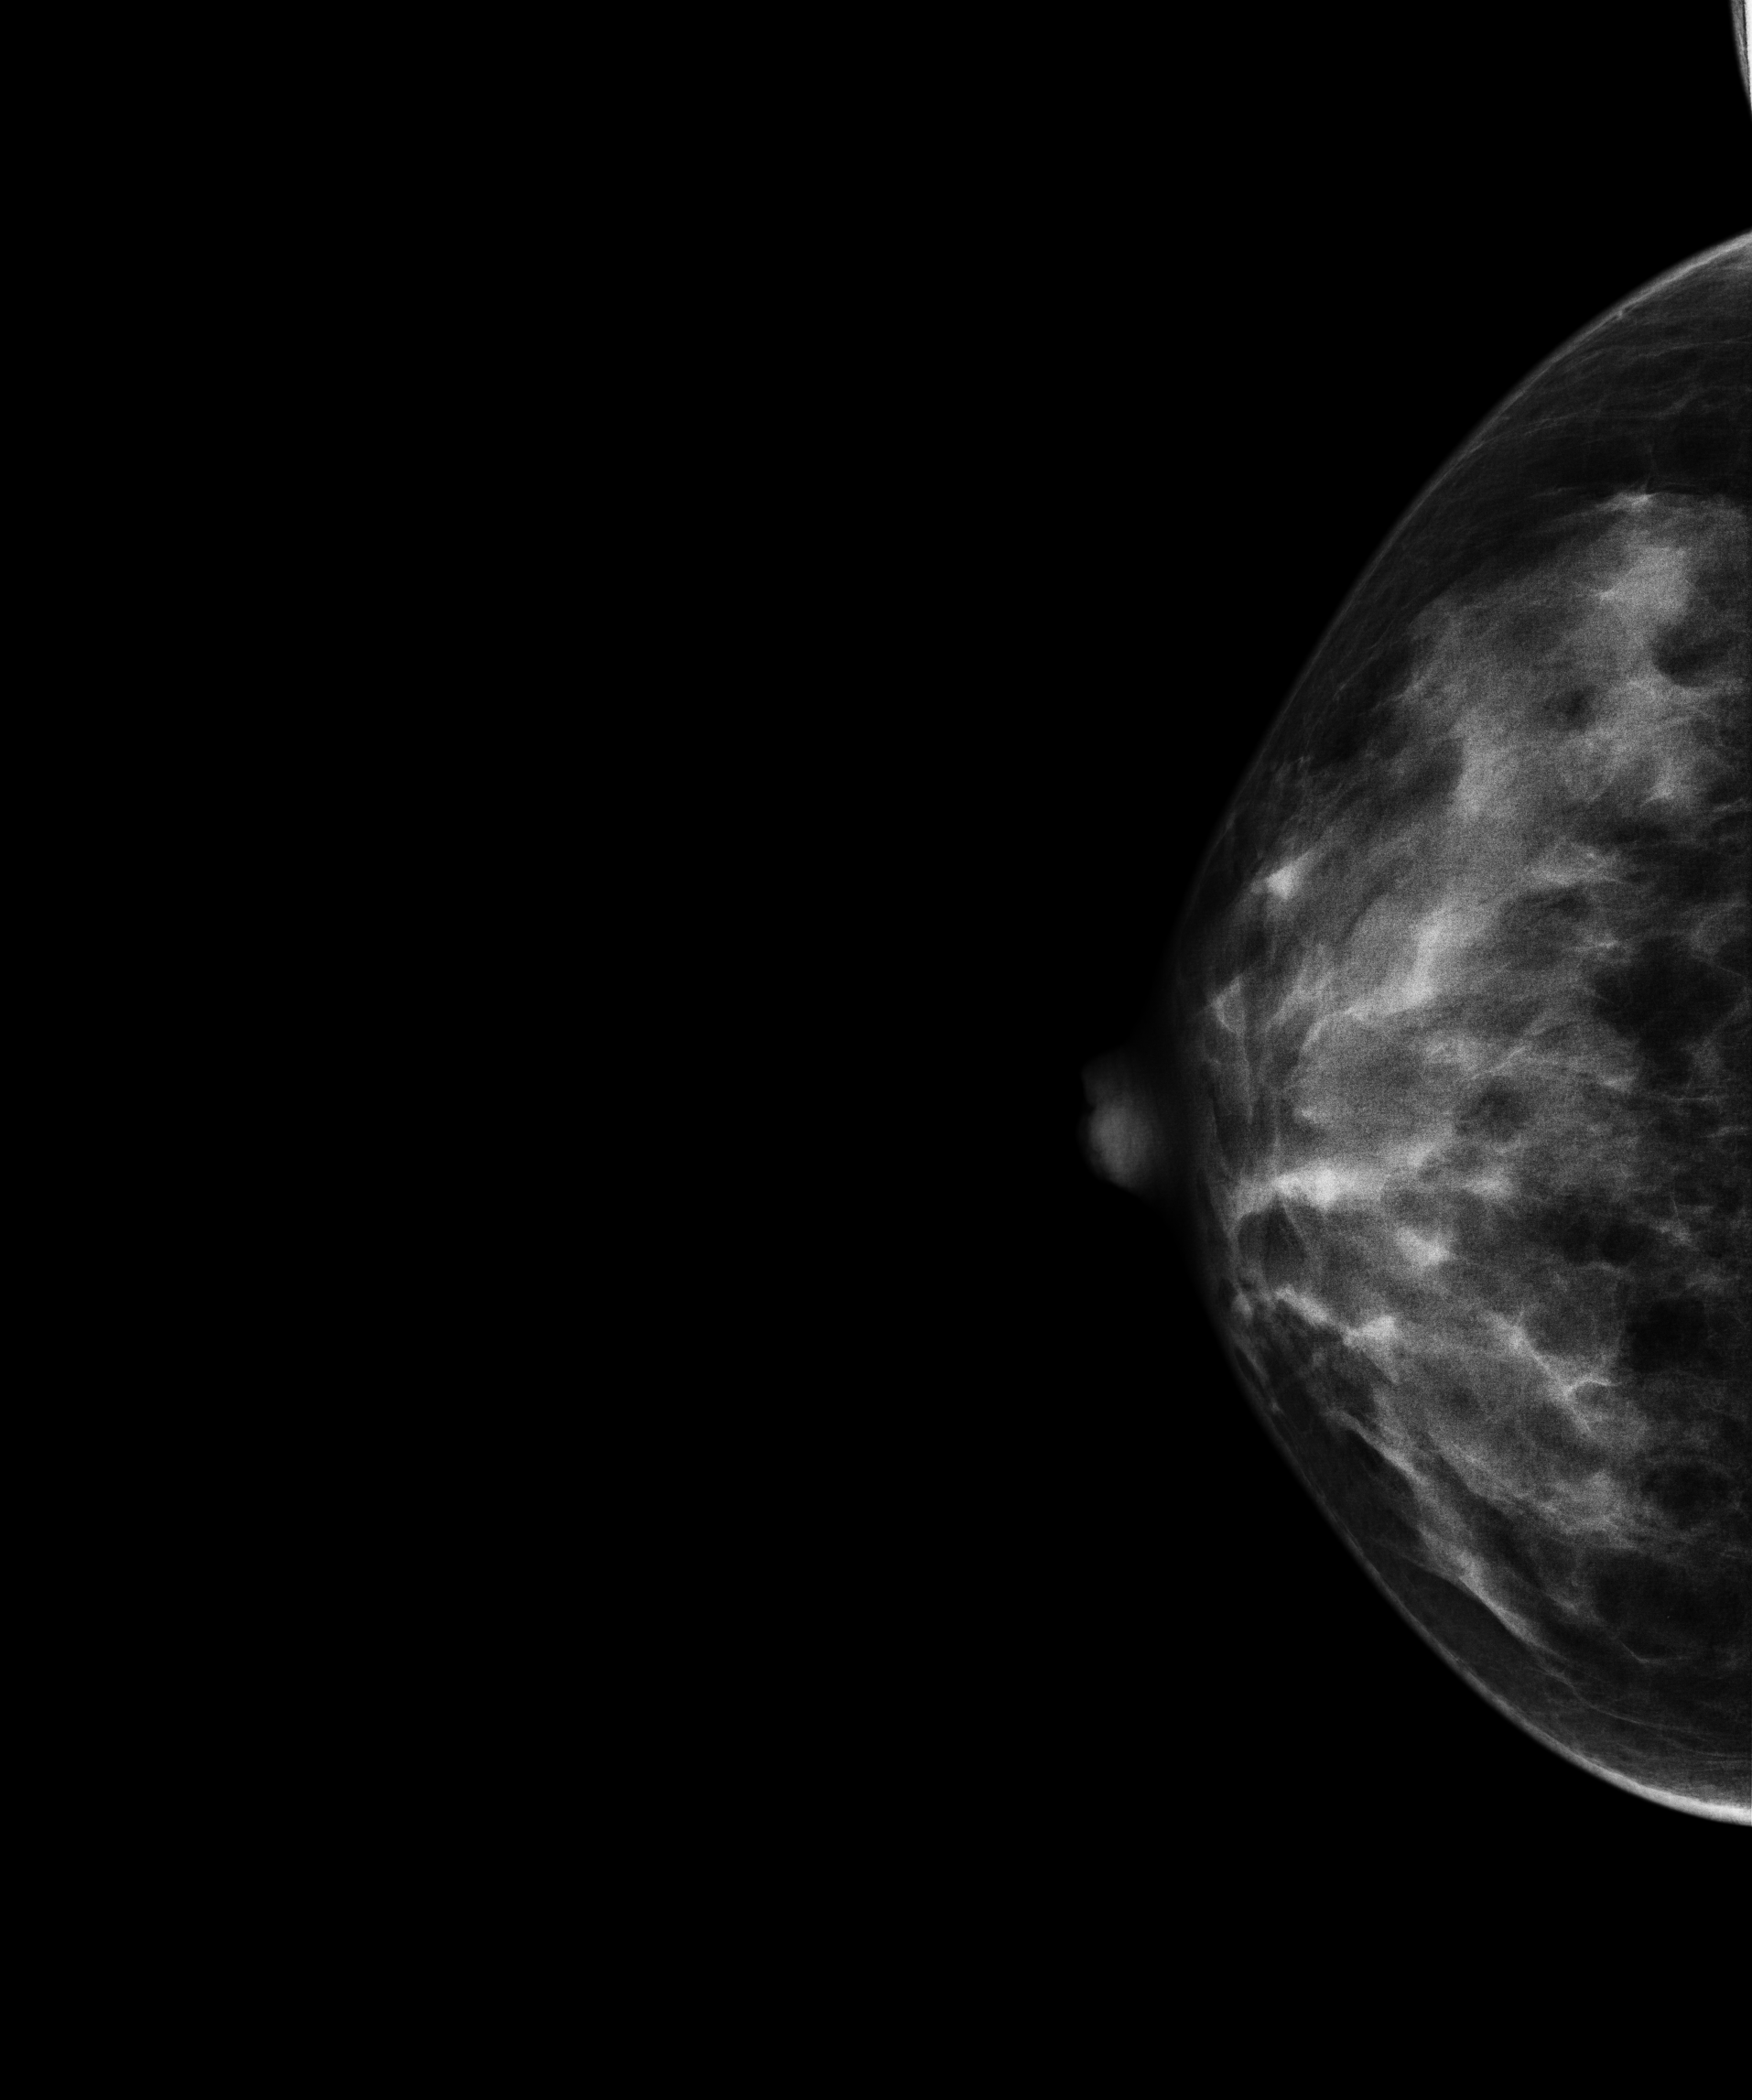
Mammogram, right breast, CC view. Patient age 50.
Contralateral breast — no documented abnormality on this side.